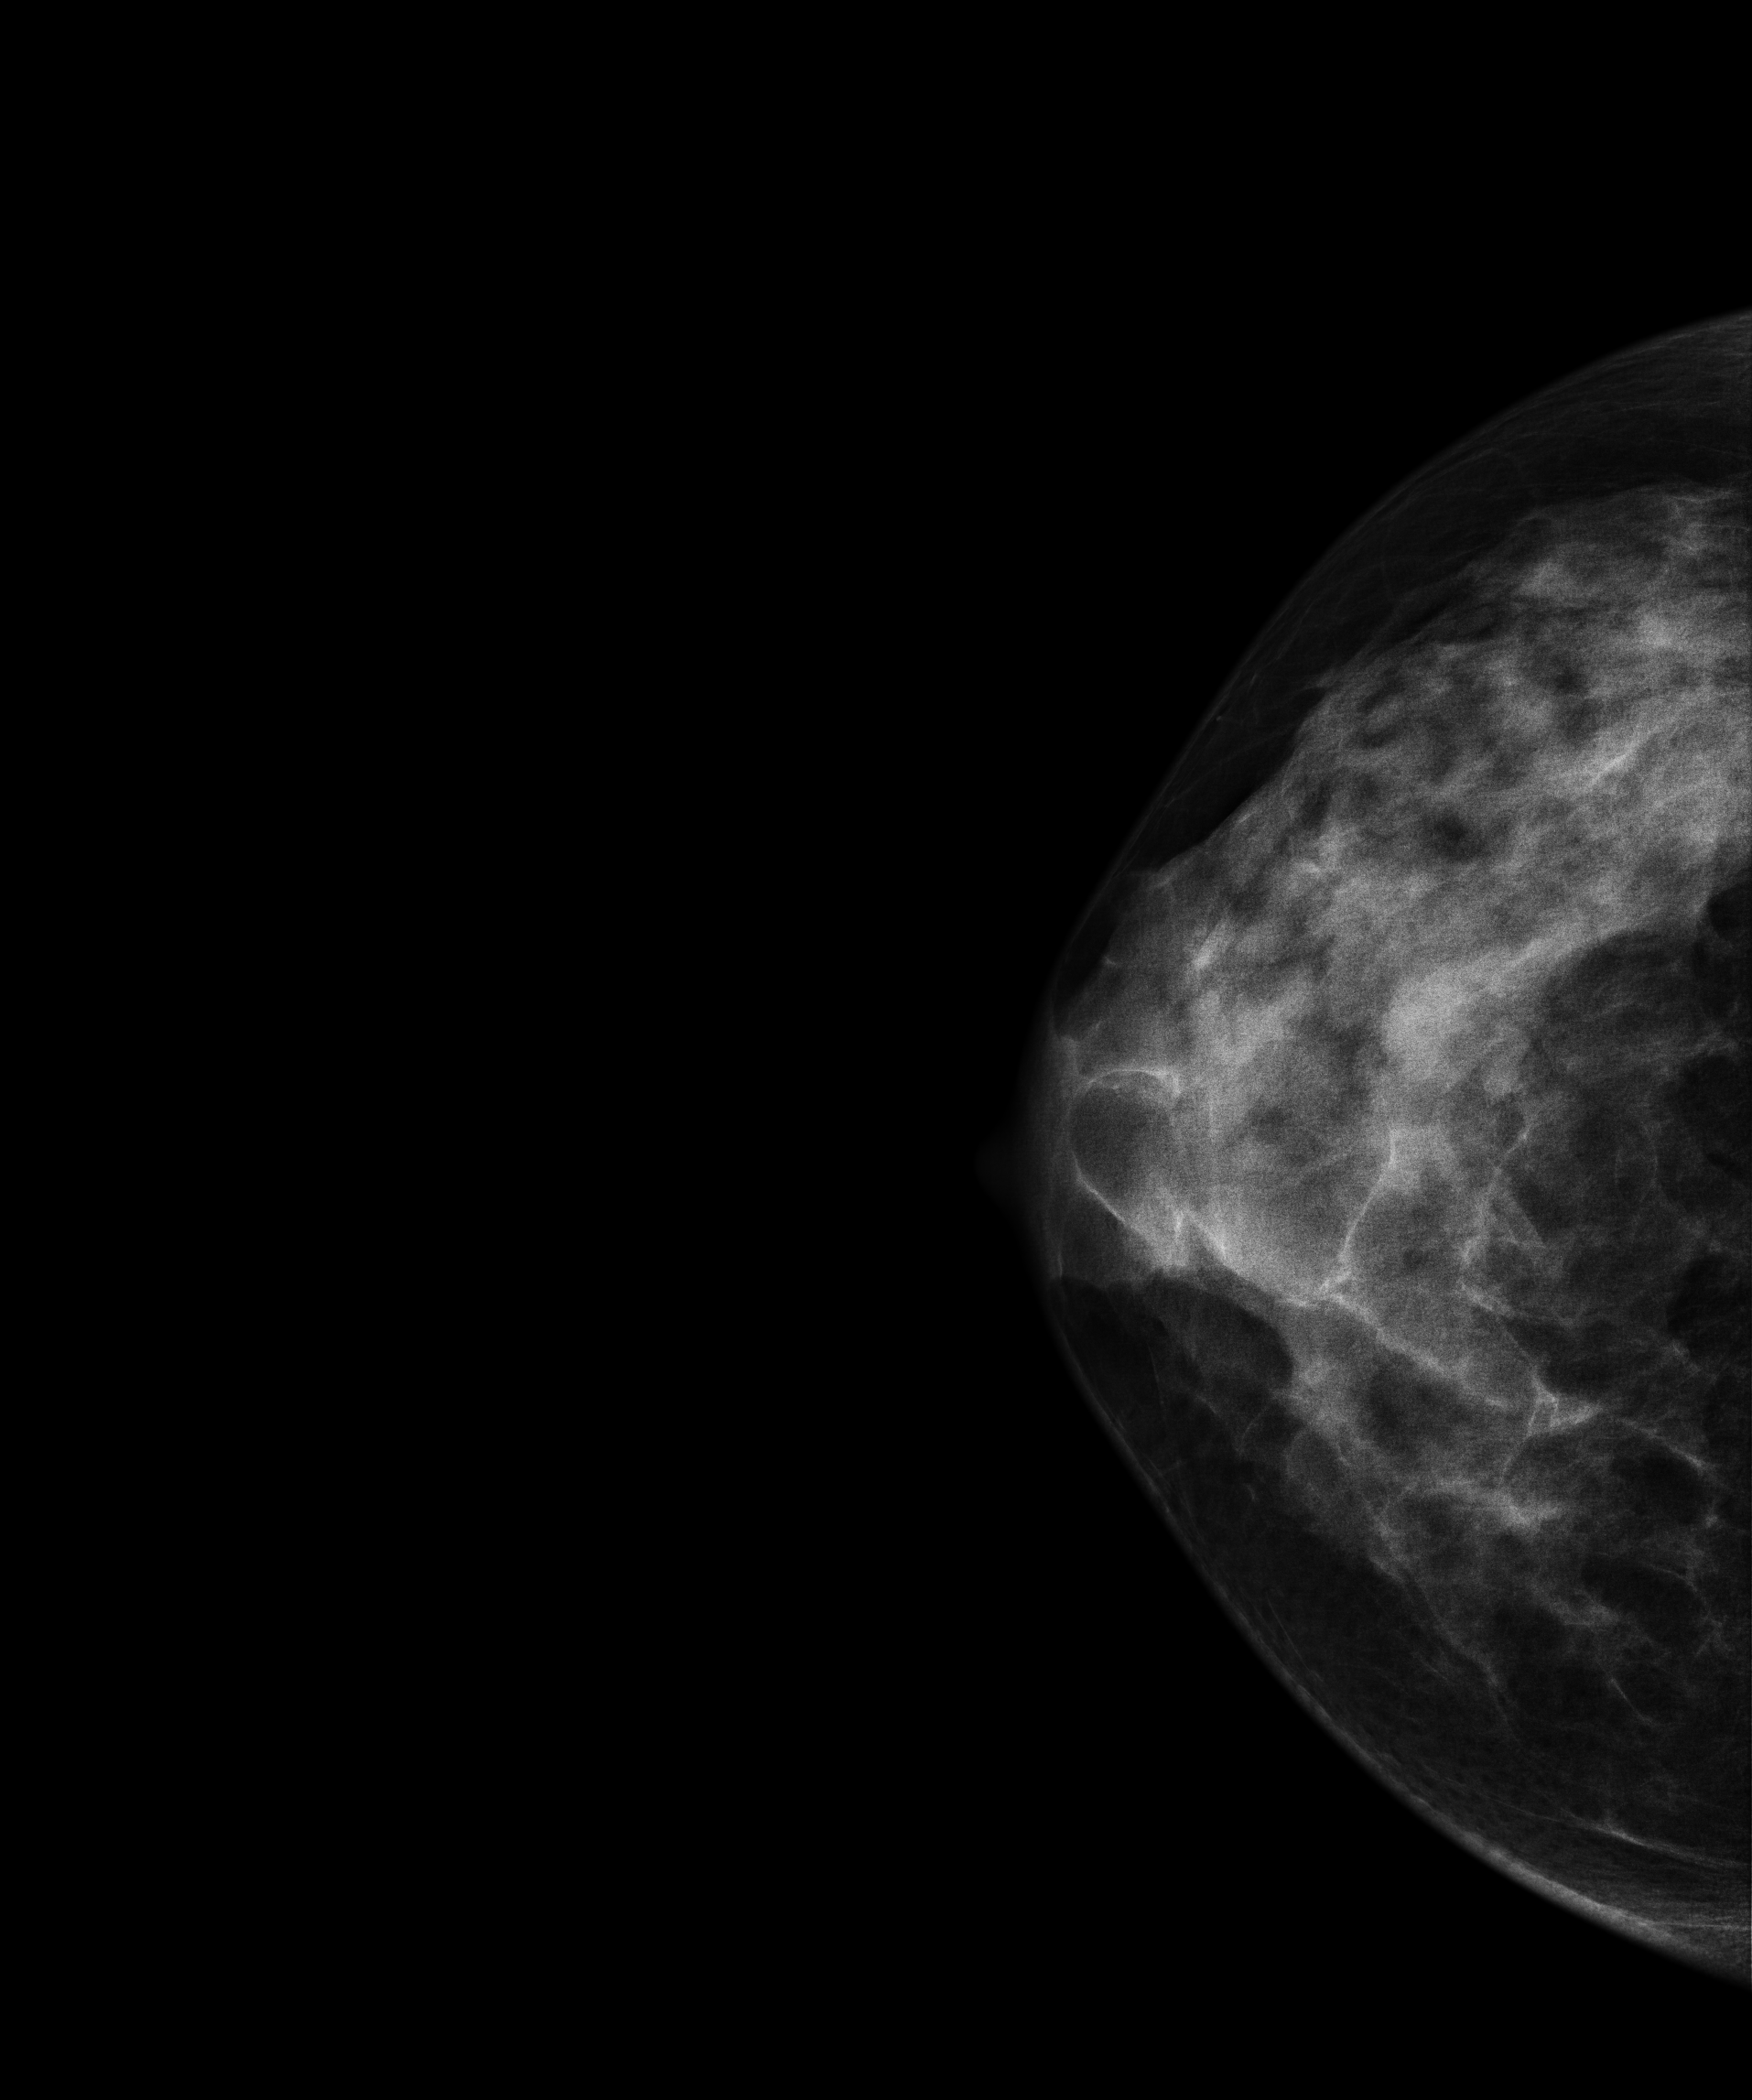
Mammogram, right breast, cranio-caudal view. 43-year-old patient.
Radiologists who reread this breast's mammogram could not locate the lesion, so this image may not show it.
This breast has a mass, biopsy-proven benign.